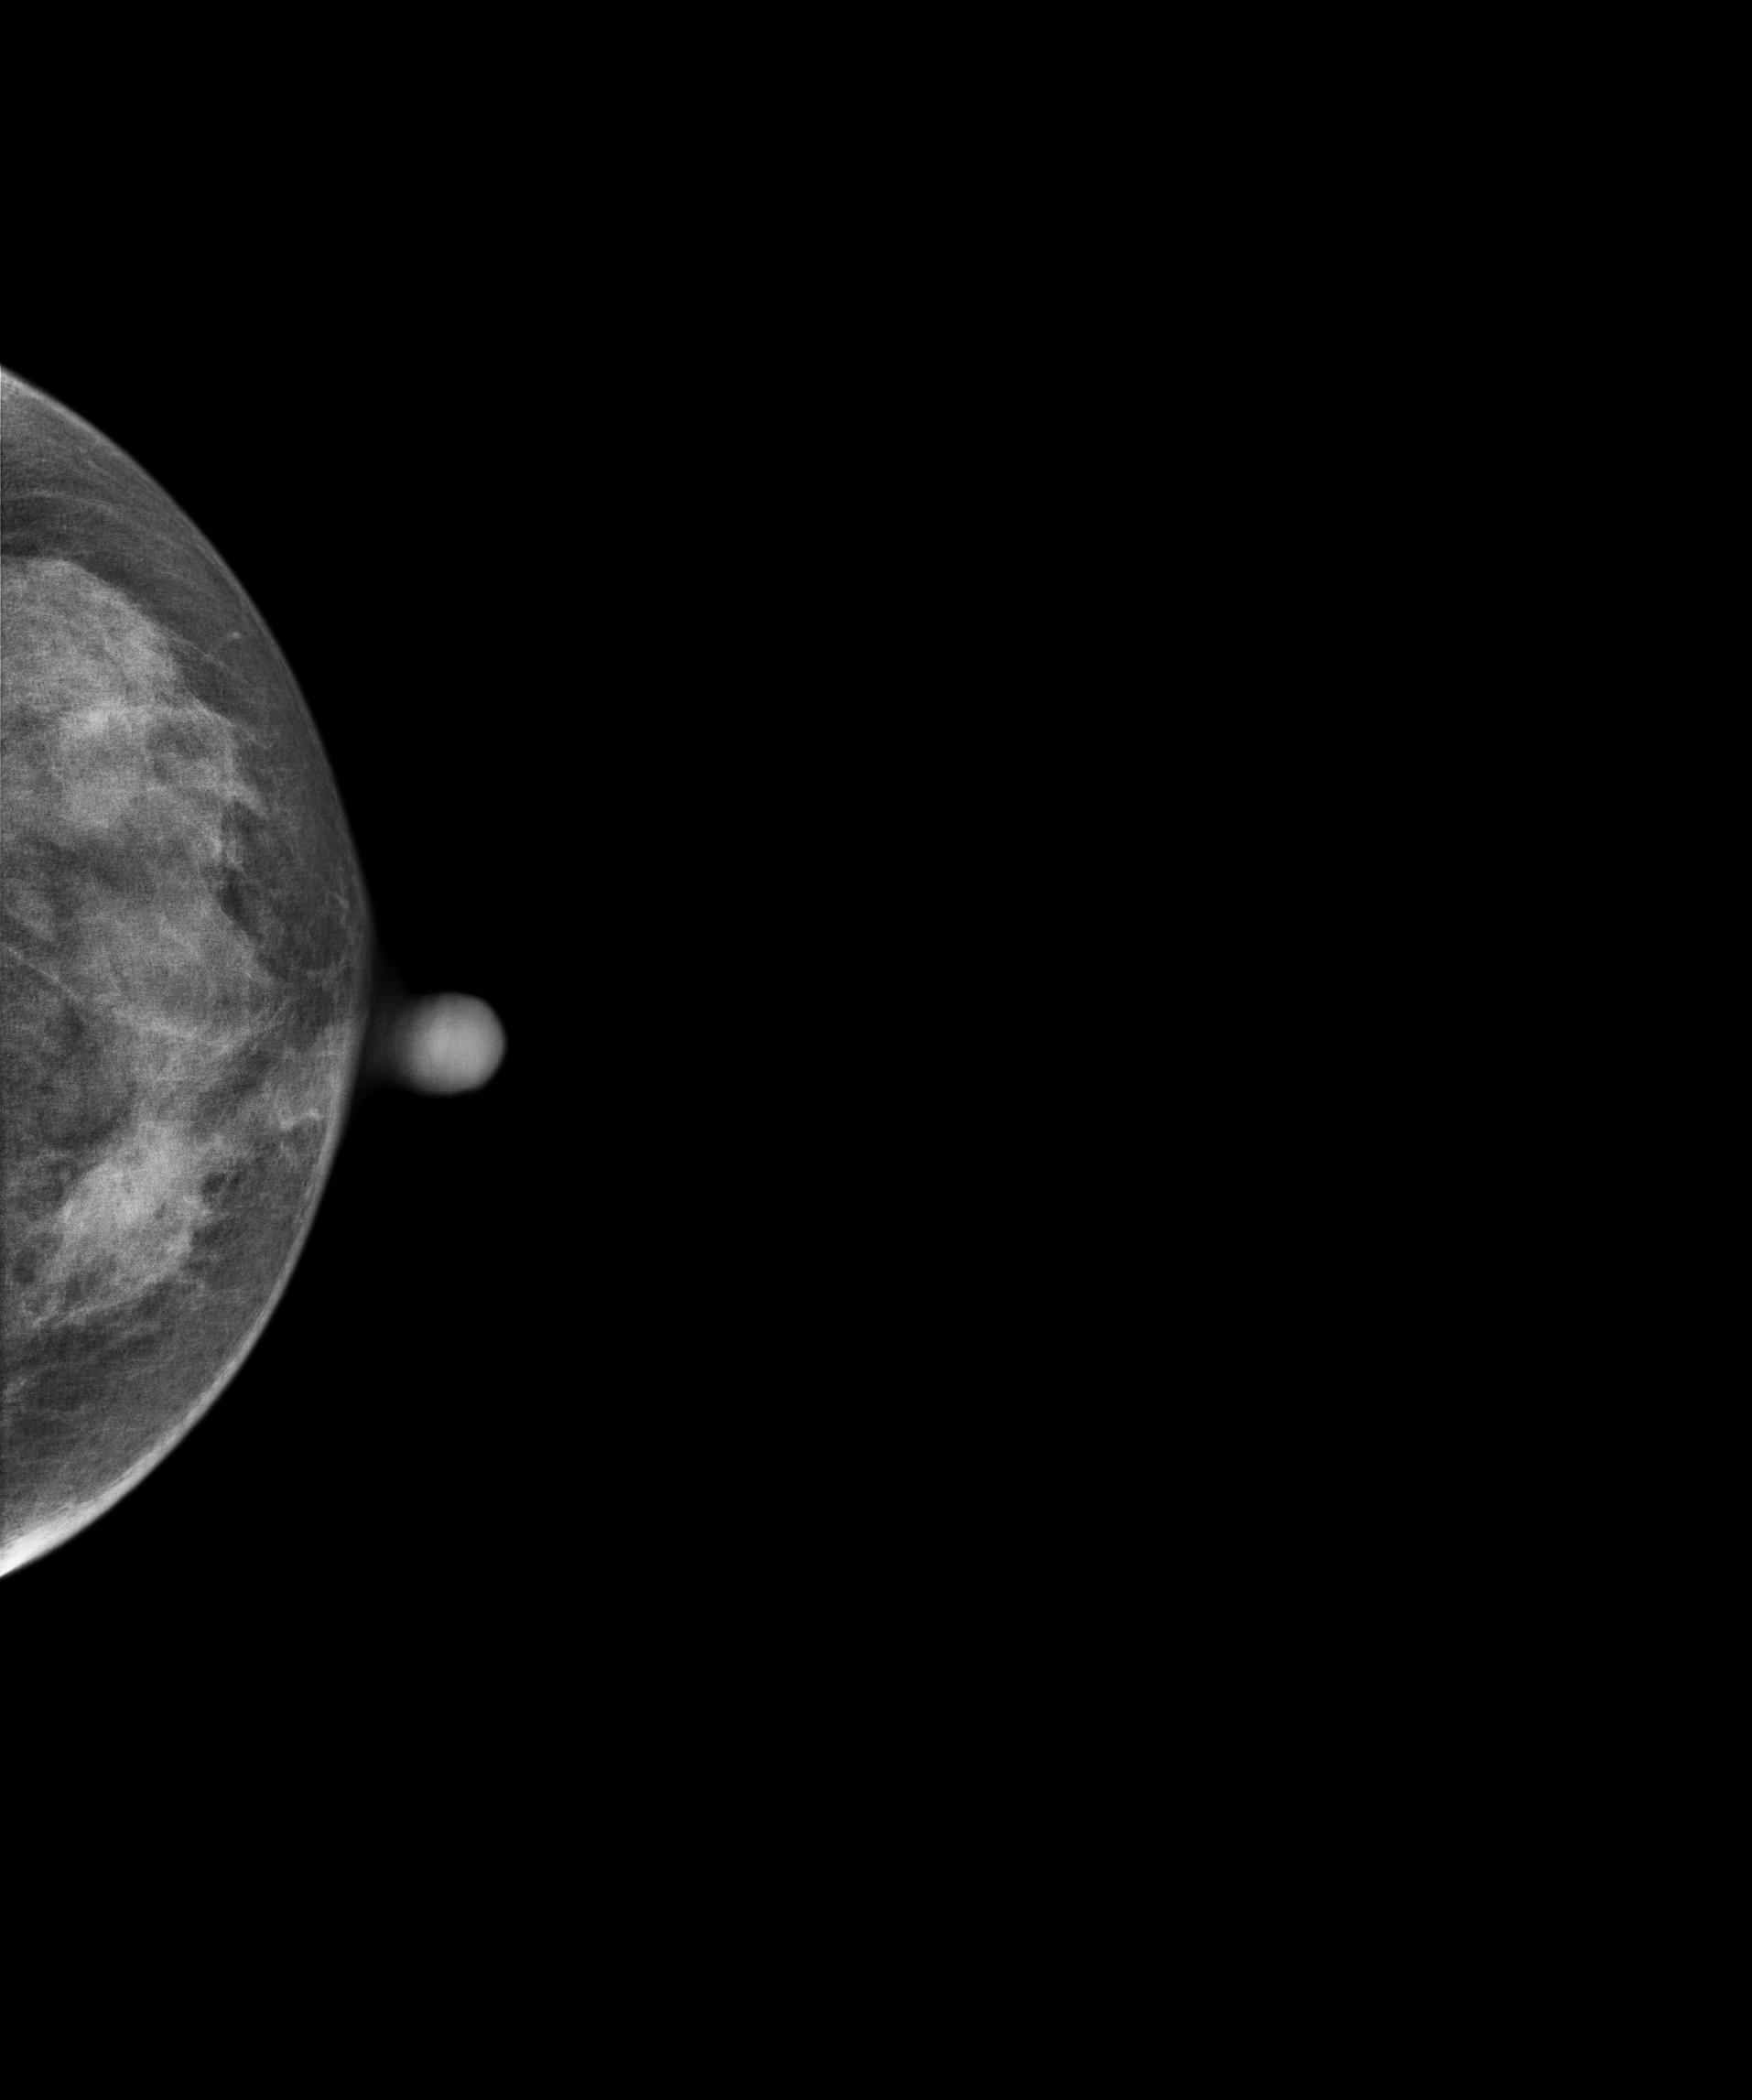
Digital mammography. Left breast, cranio-caudal projection. 48 y/o patient.
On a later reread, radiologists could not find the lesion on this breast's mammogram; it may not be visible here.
This breast has a mass, histologically confirmed benign.